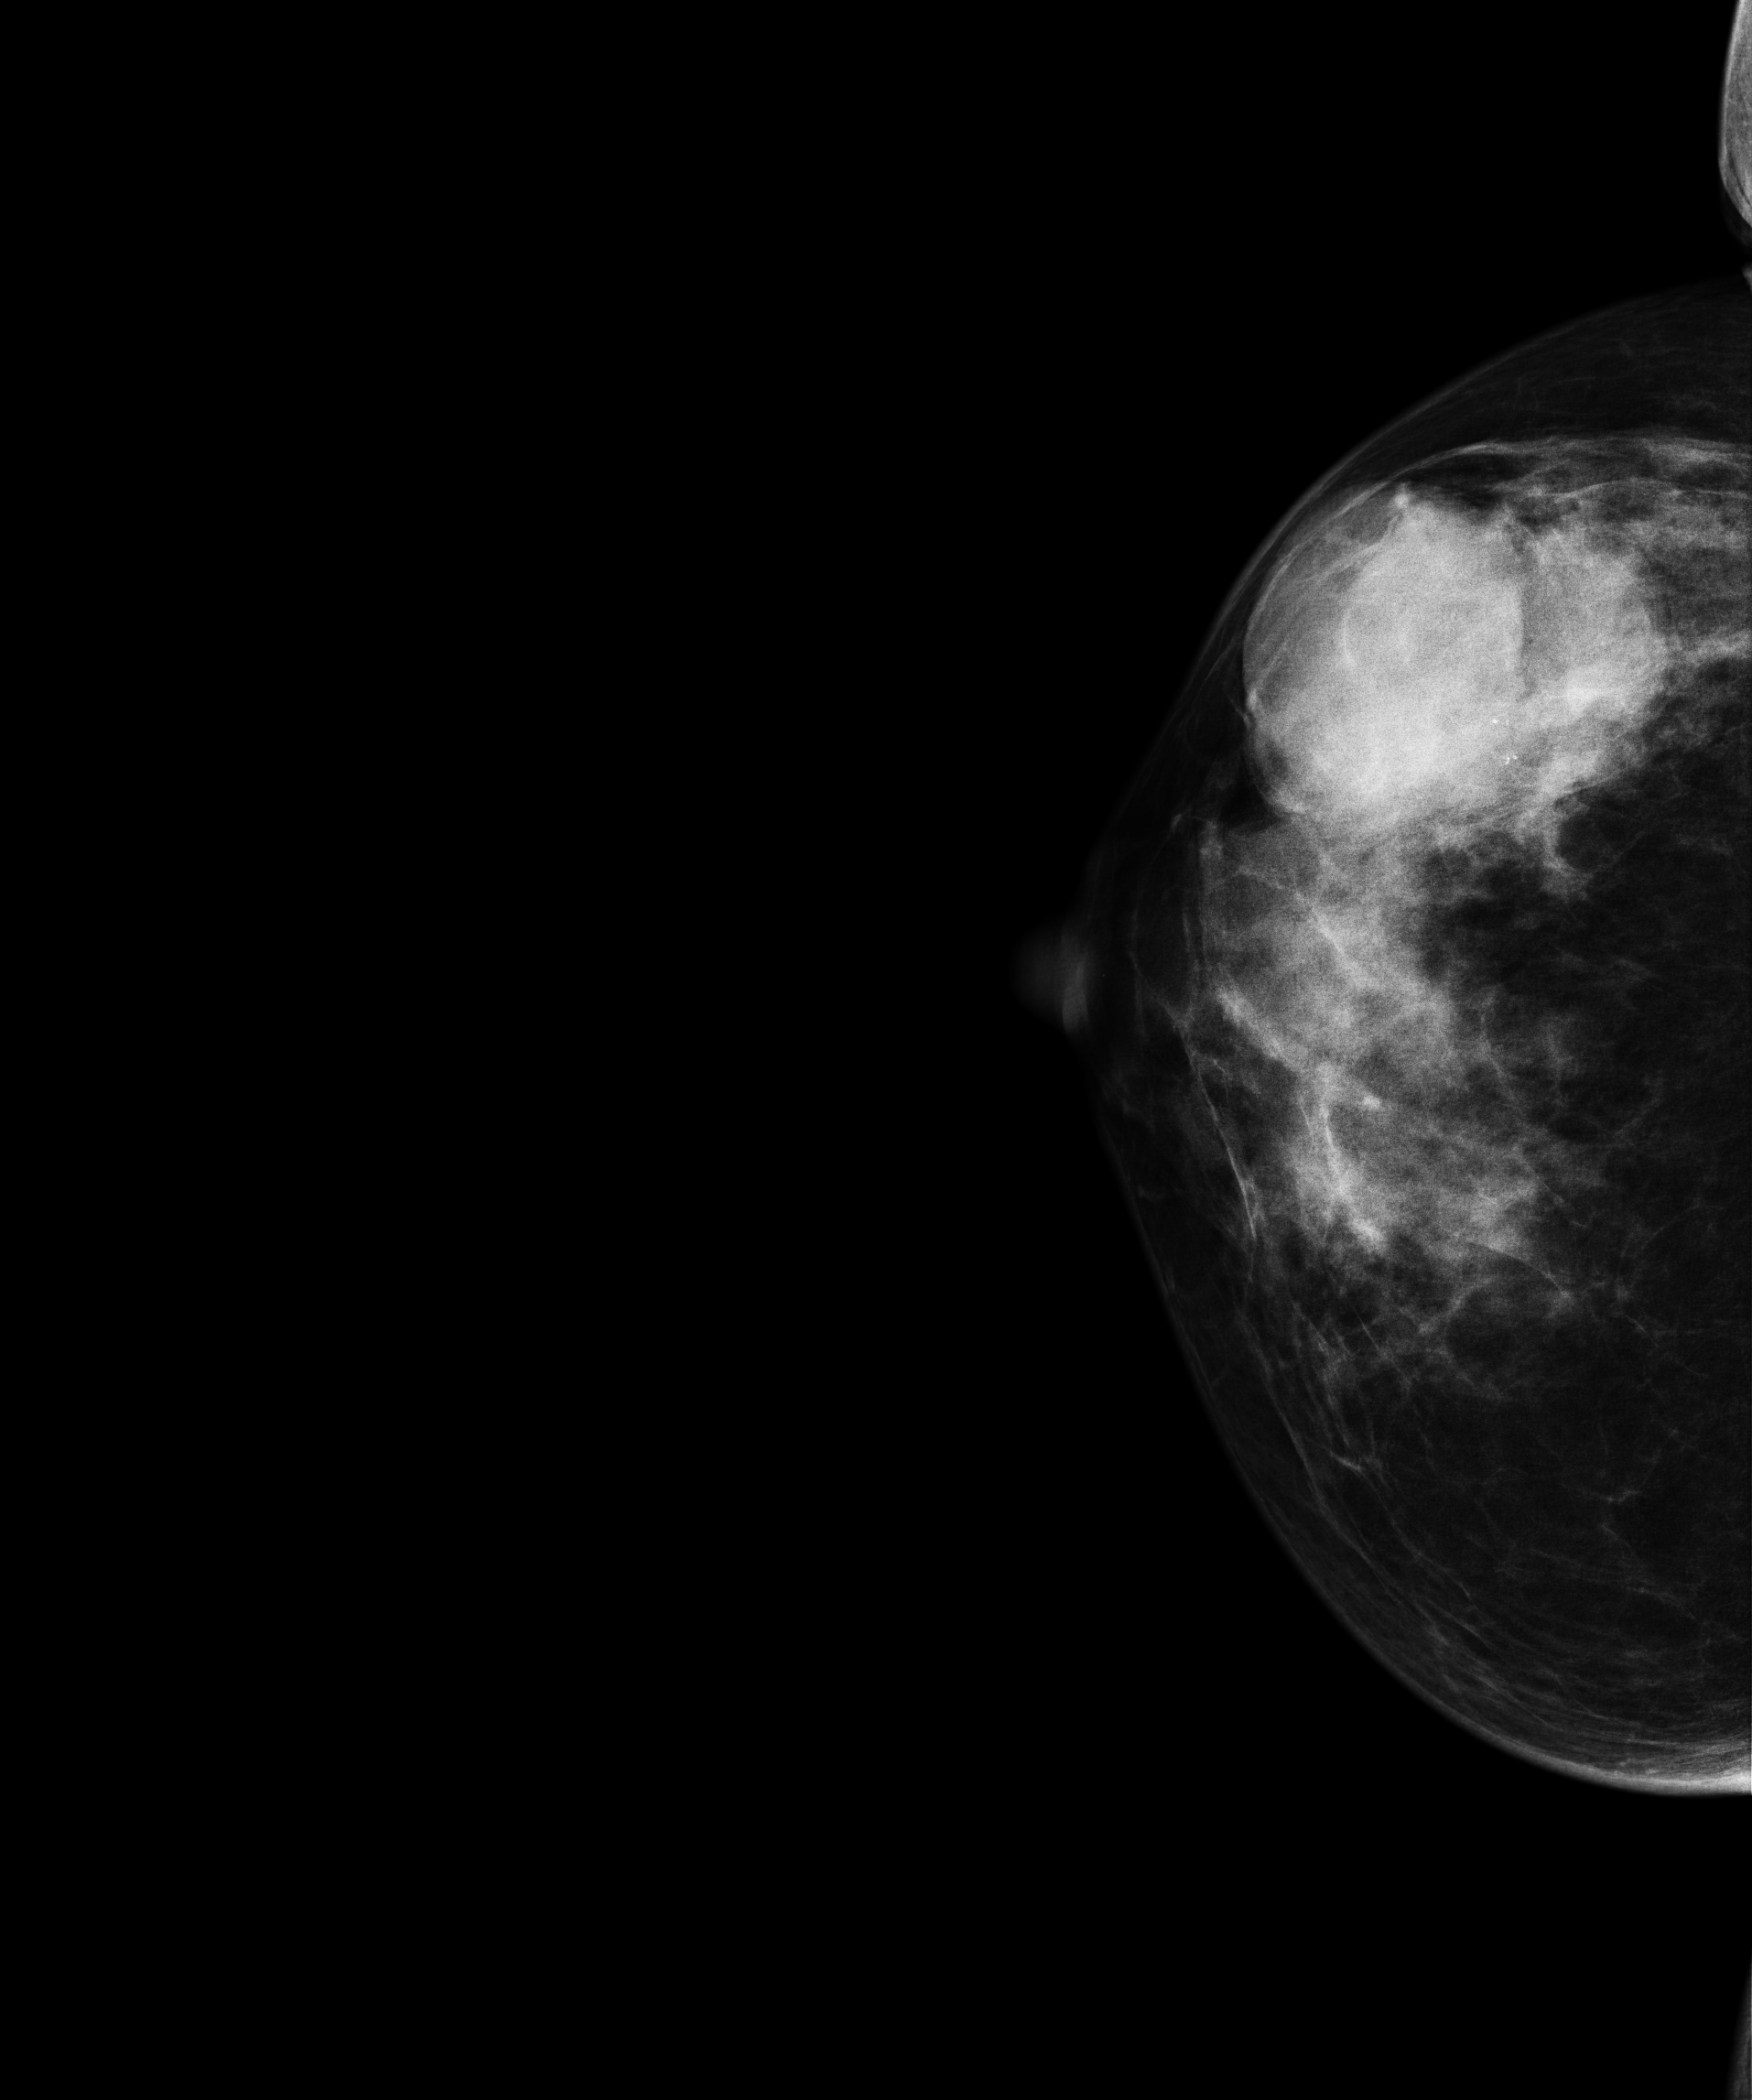
Mammogram — right CC. 41 y/o patient.
This breast has a mass, histologically confirmed malignant.